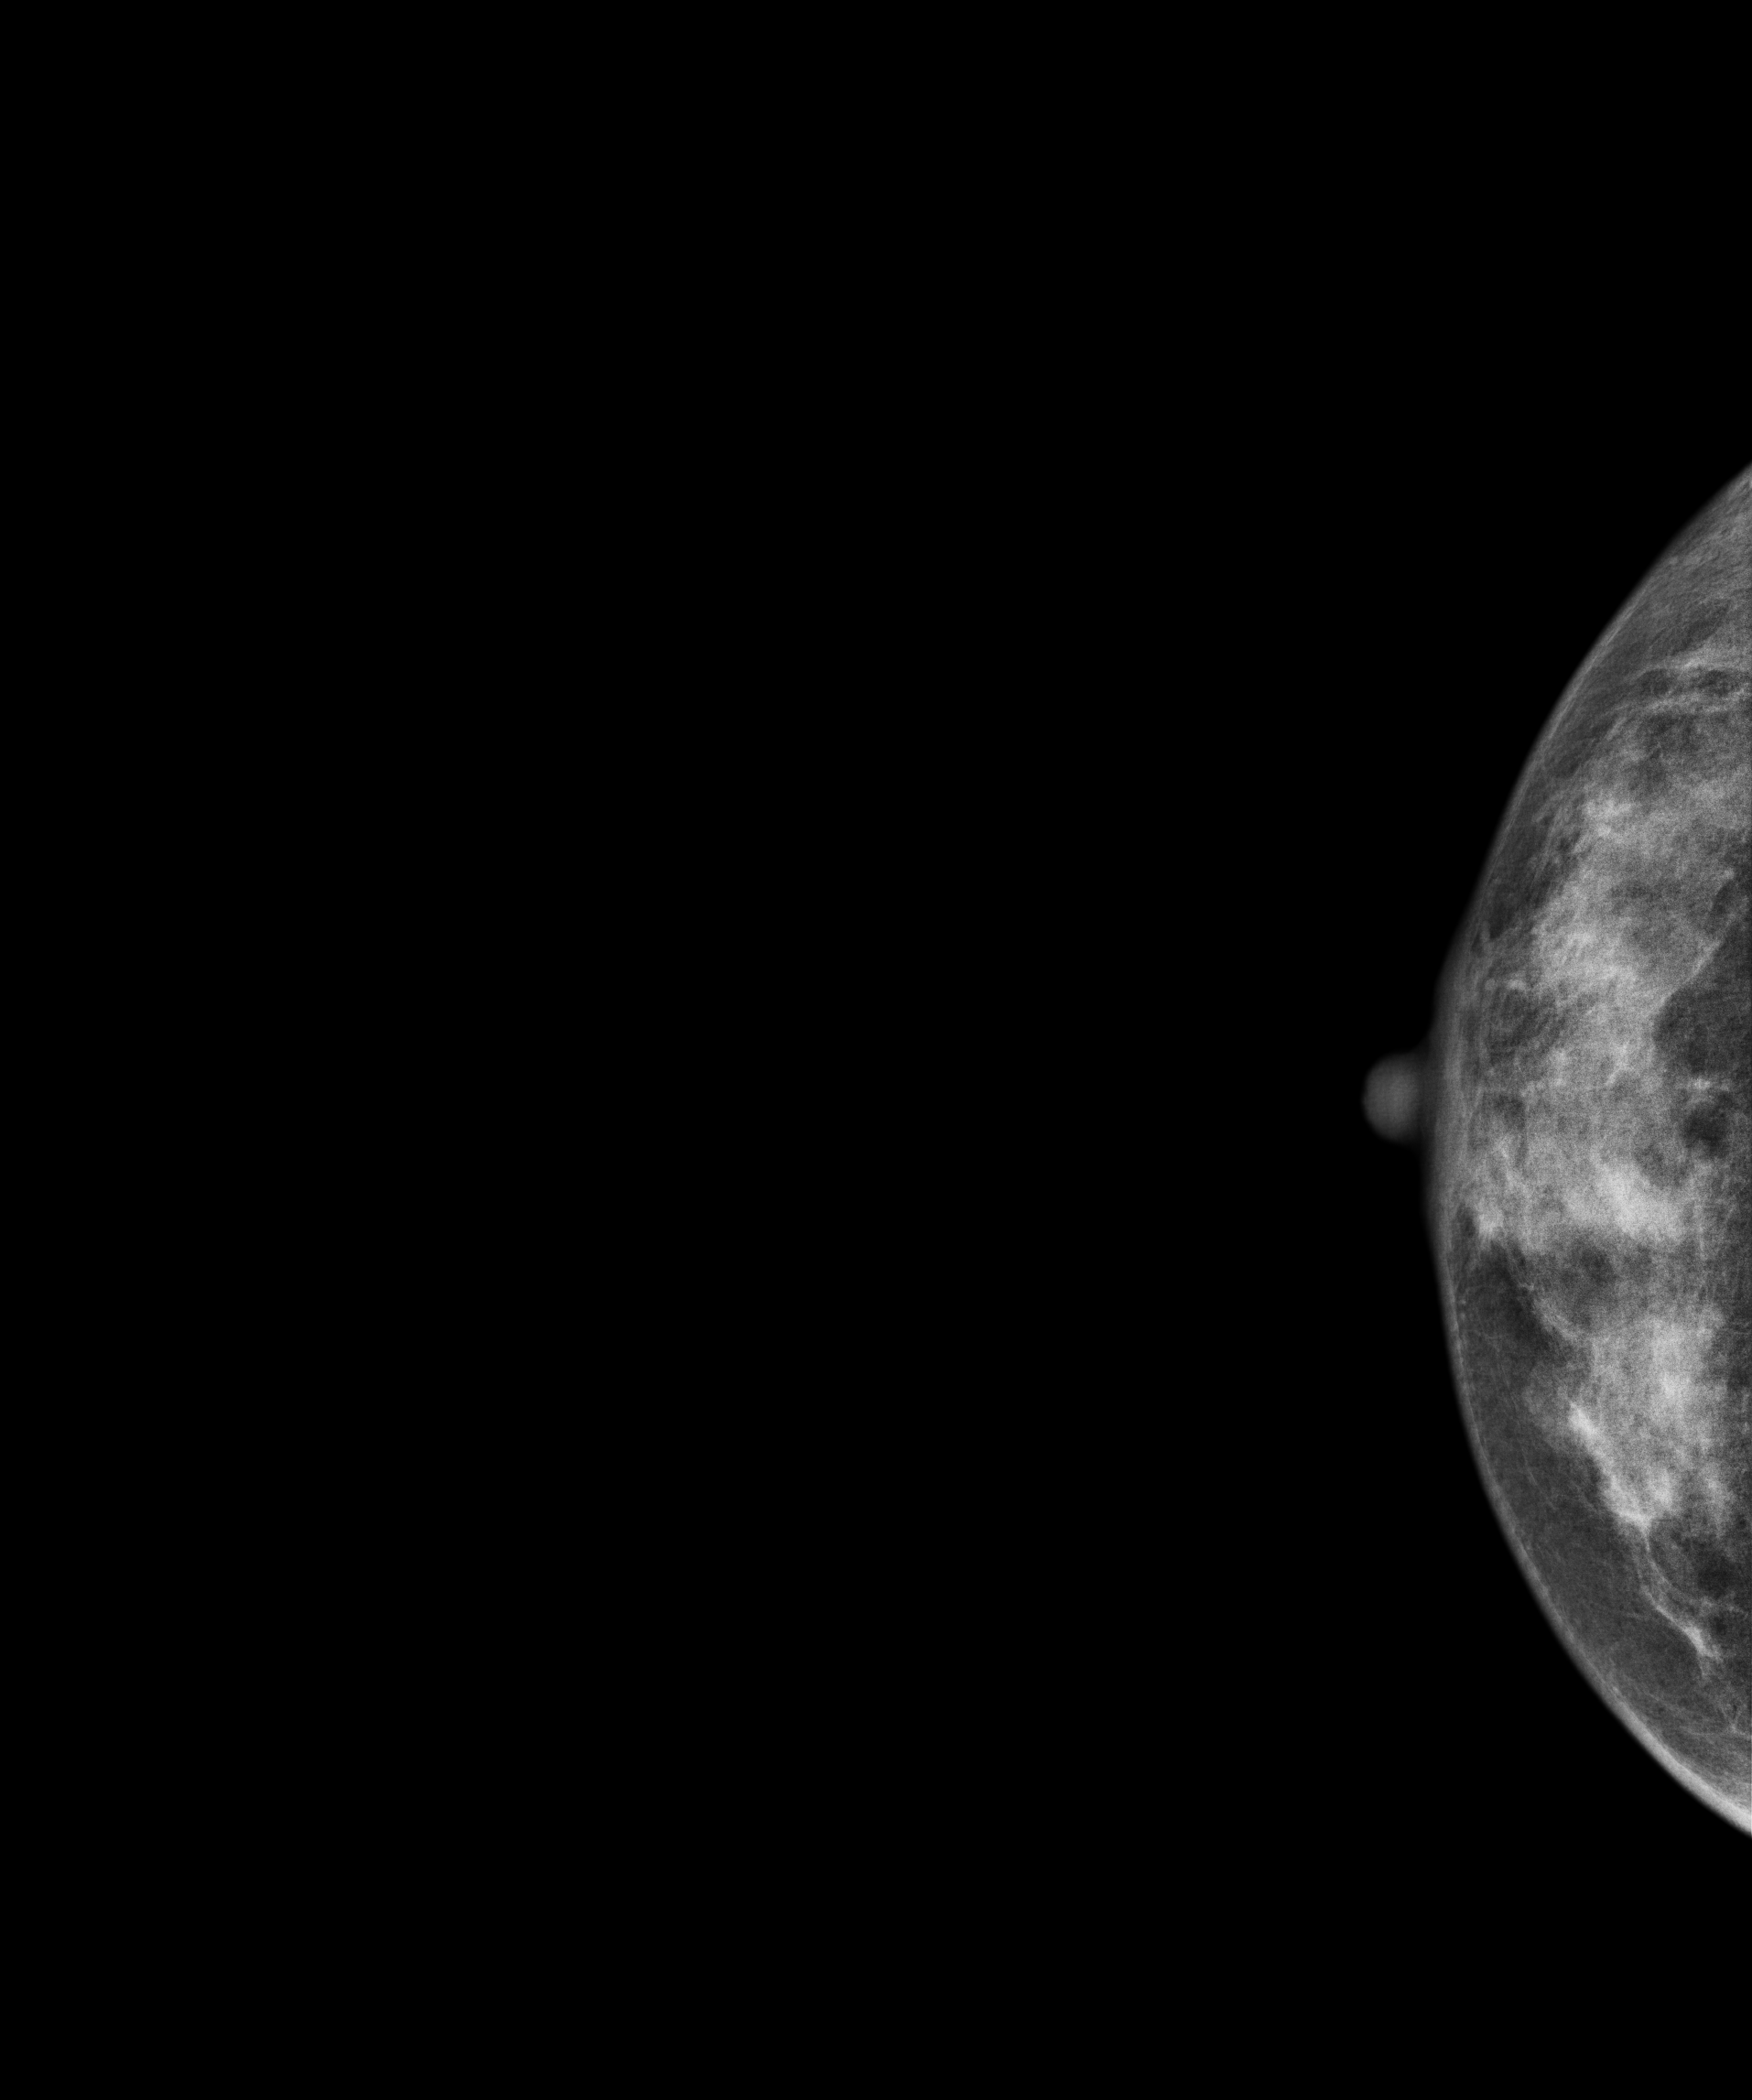
Right-breast mammogram, cranio-caudal. Patient age 41.
Contralateral breast — no documented abnormality on this side.